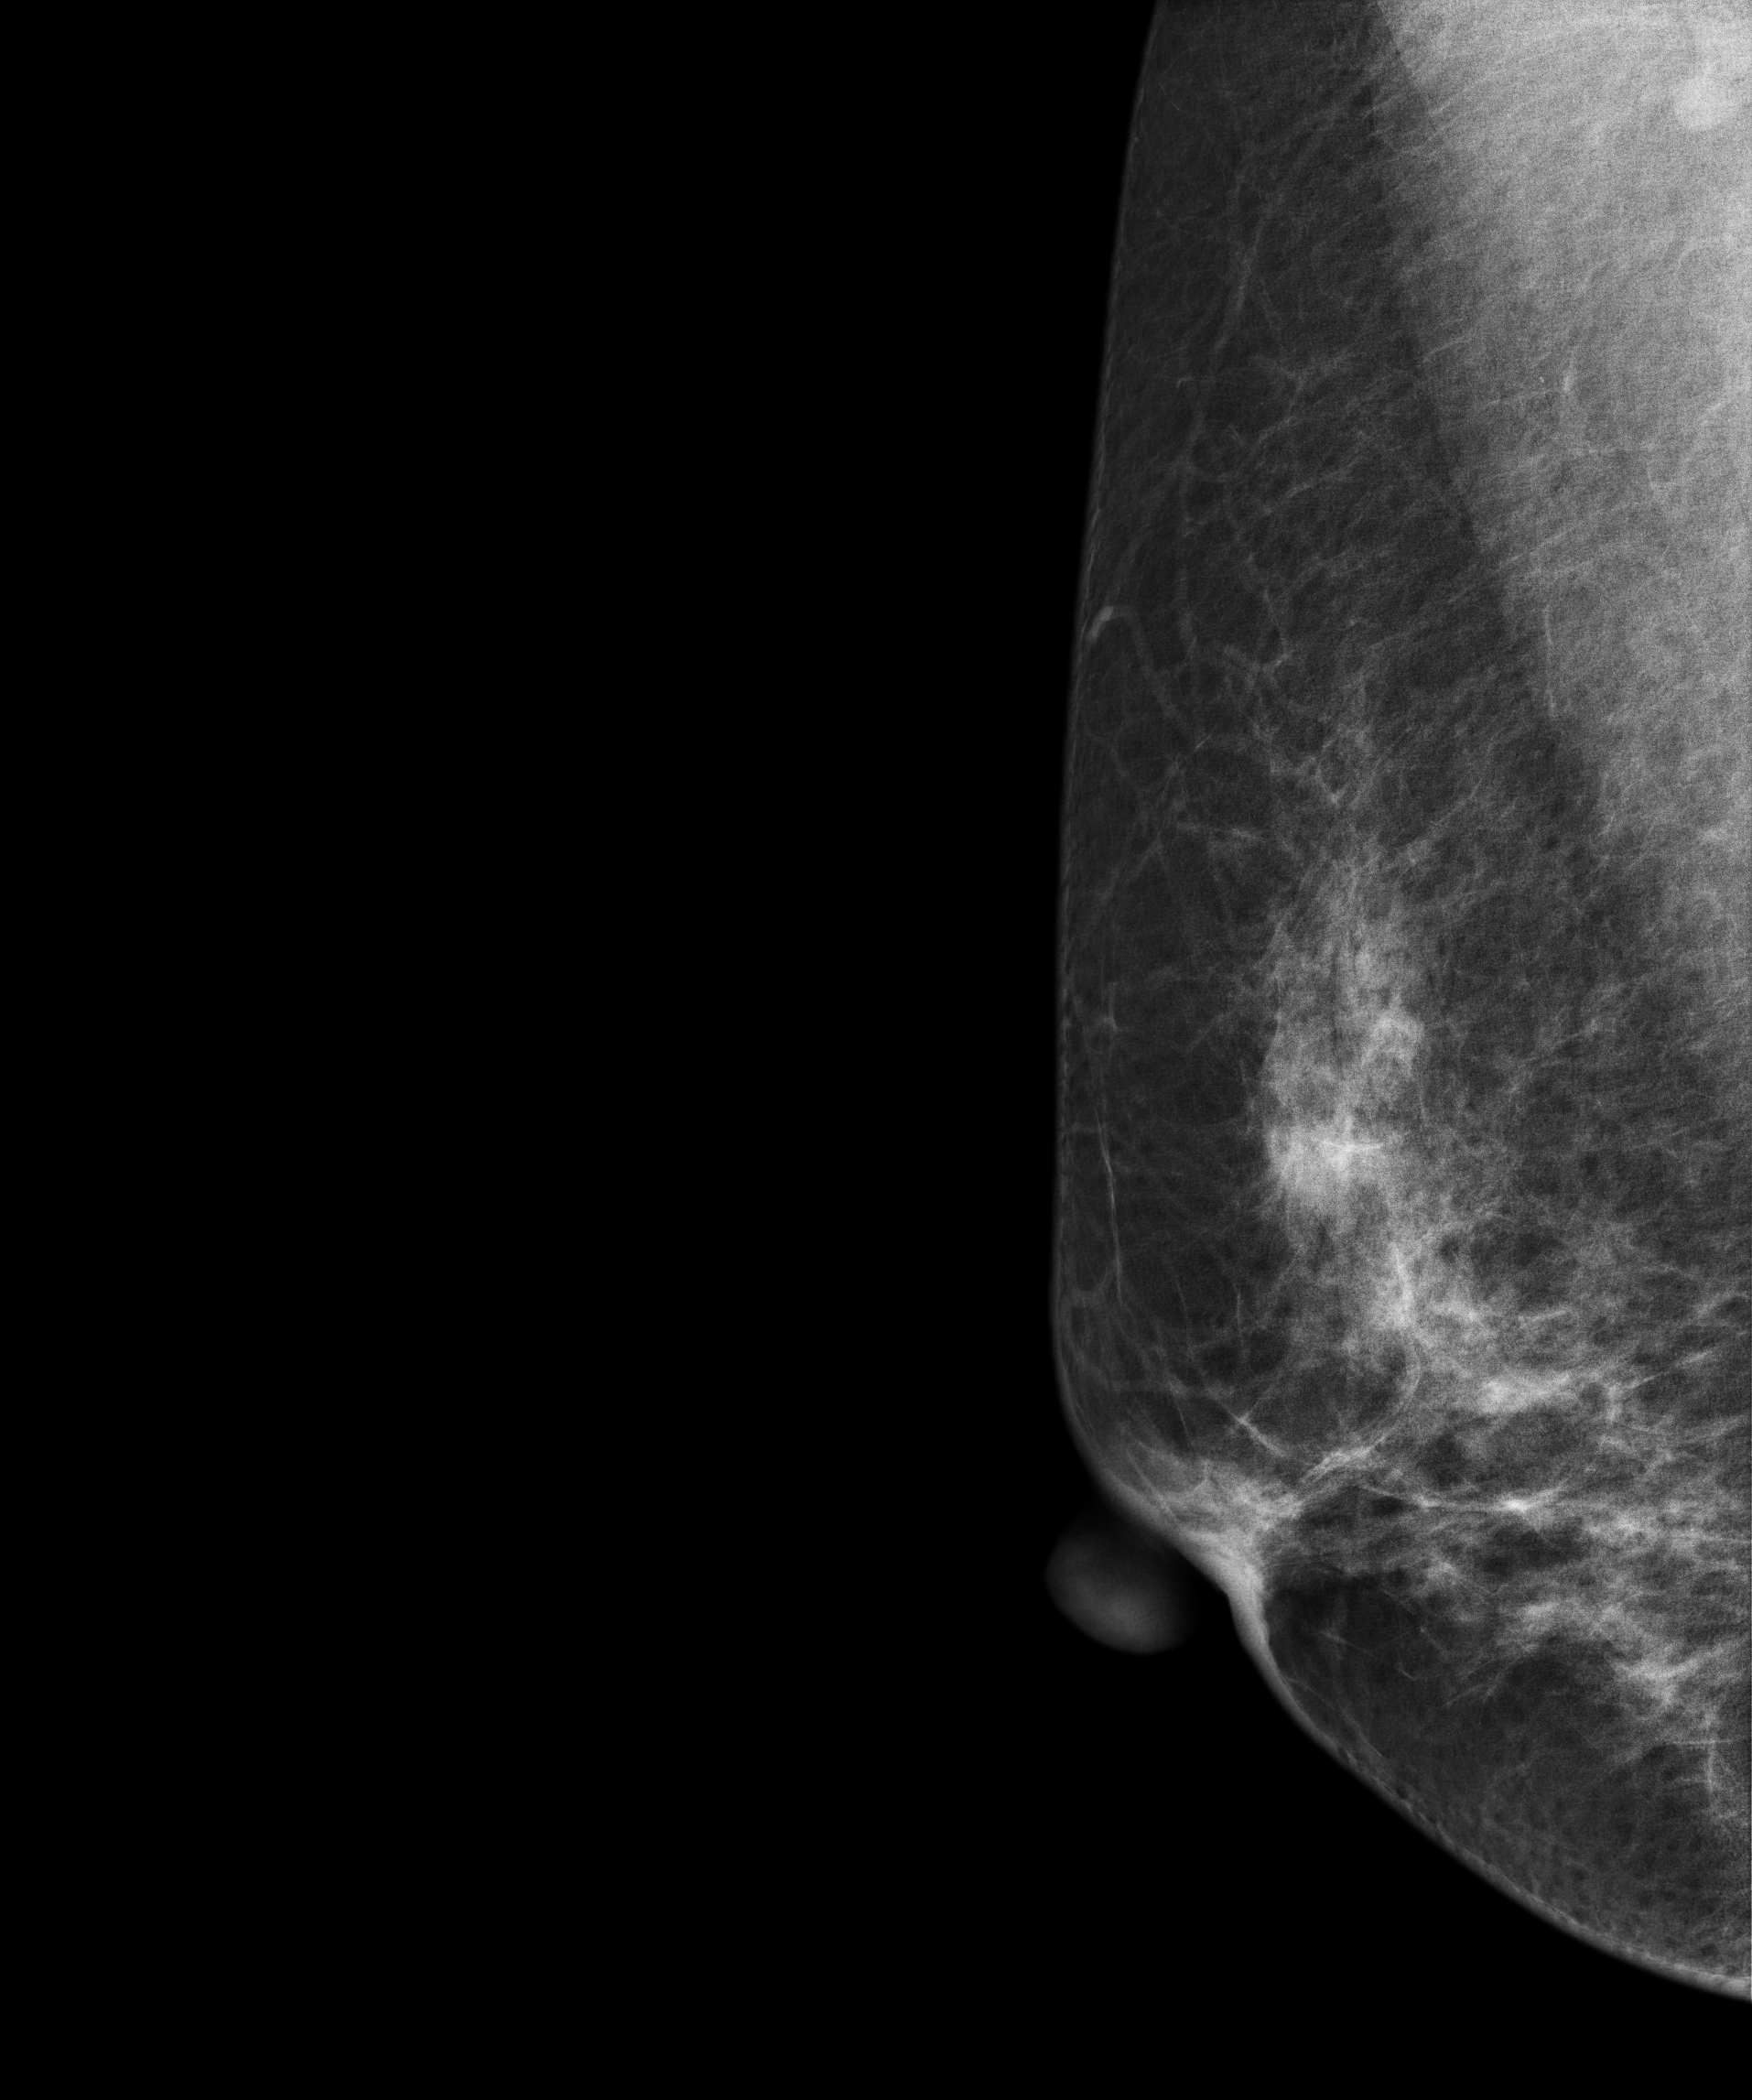
Right-breast mammogram, medio-lateral oblique. Patient age 42.
Contralateral breast — no documented abnormality on this side.